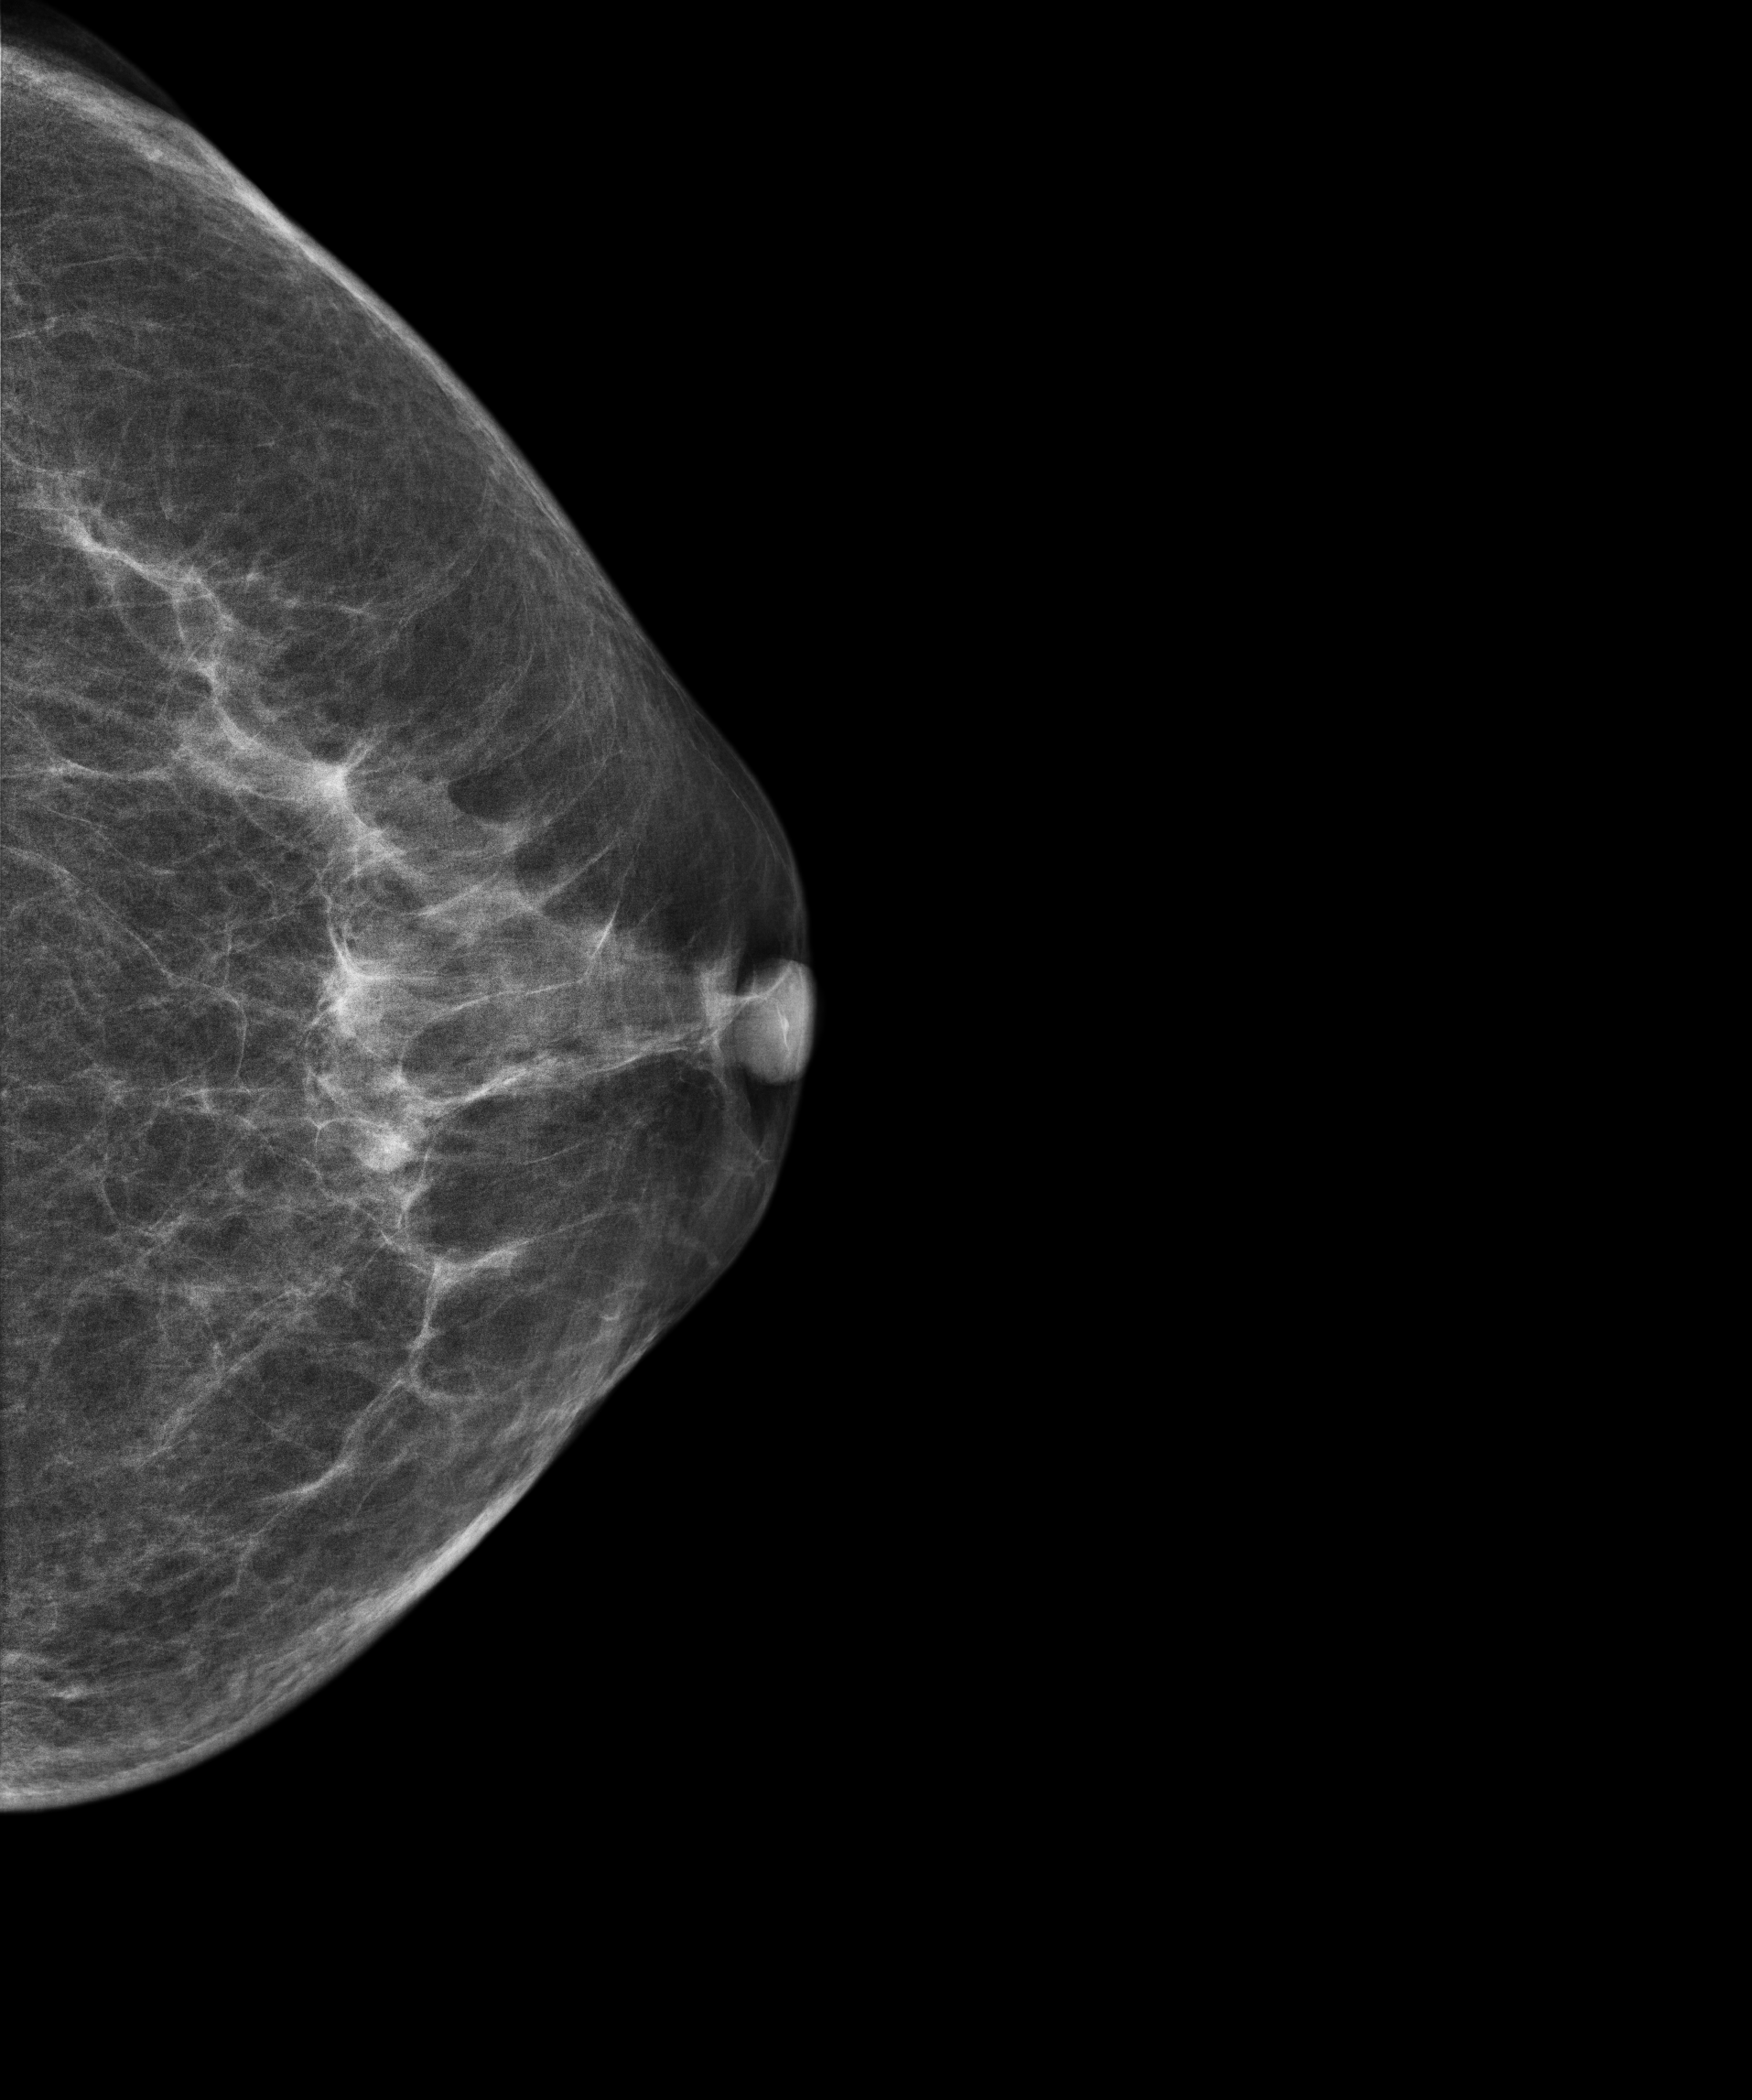
Mammogram, left breast, cranio-caudal view. 63 y/o patient.
Contralateral breast — no documented abnormality on this side.